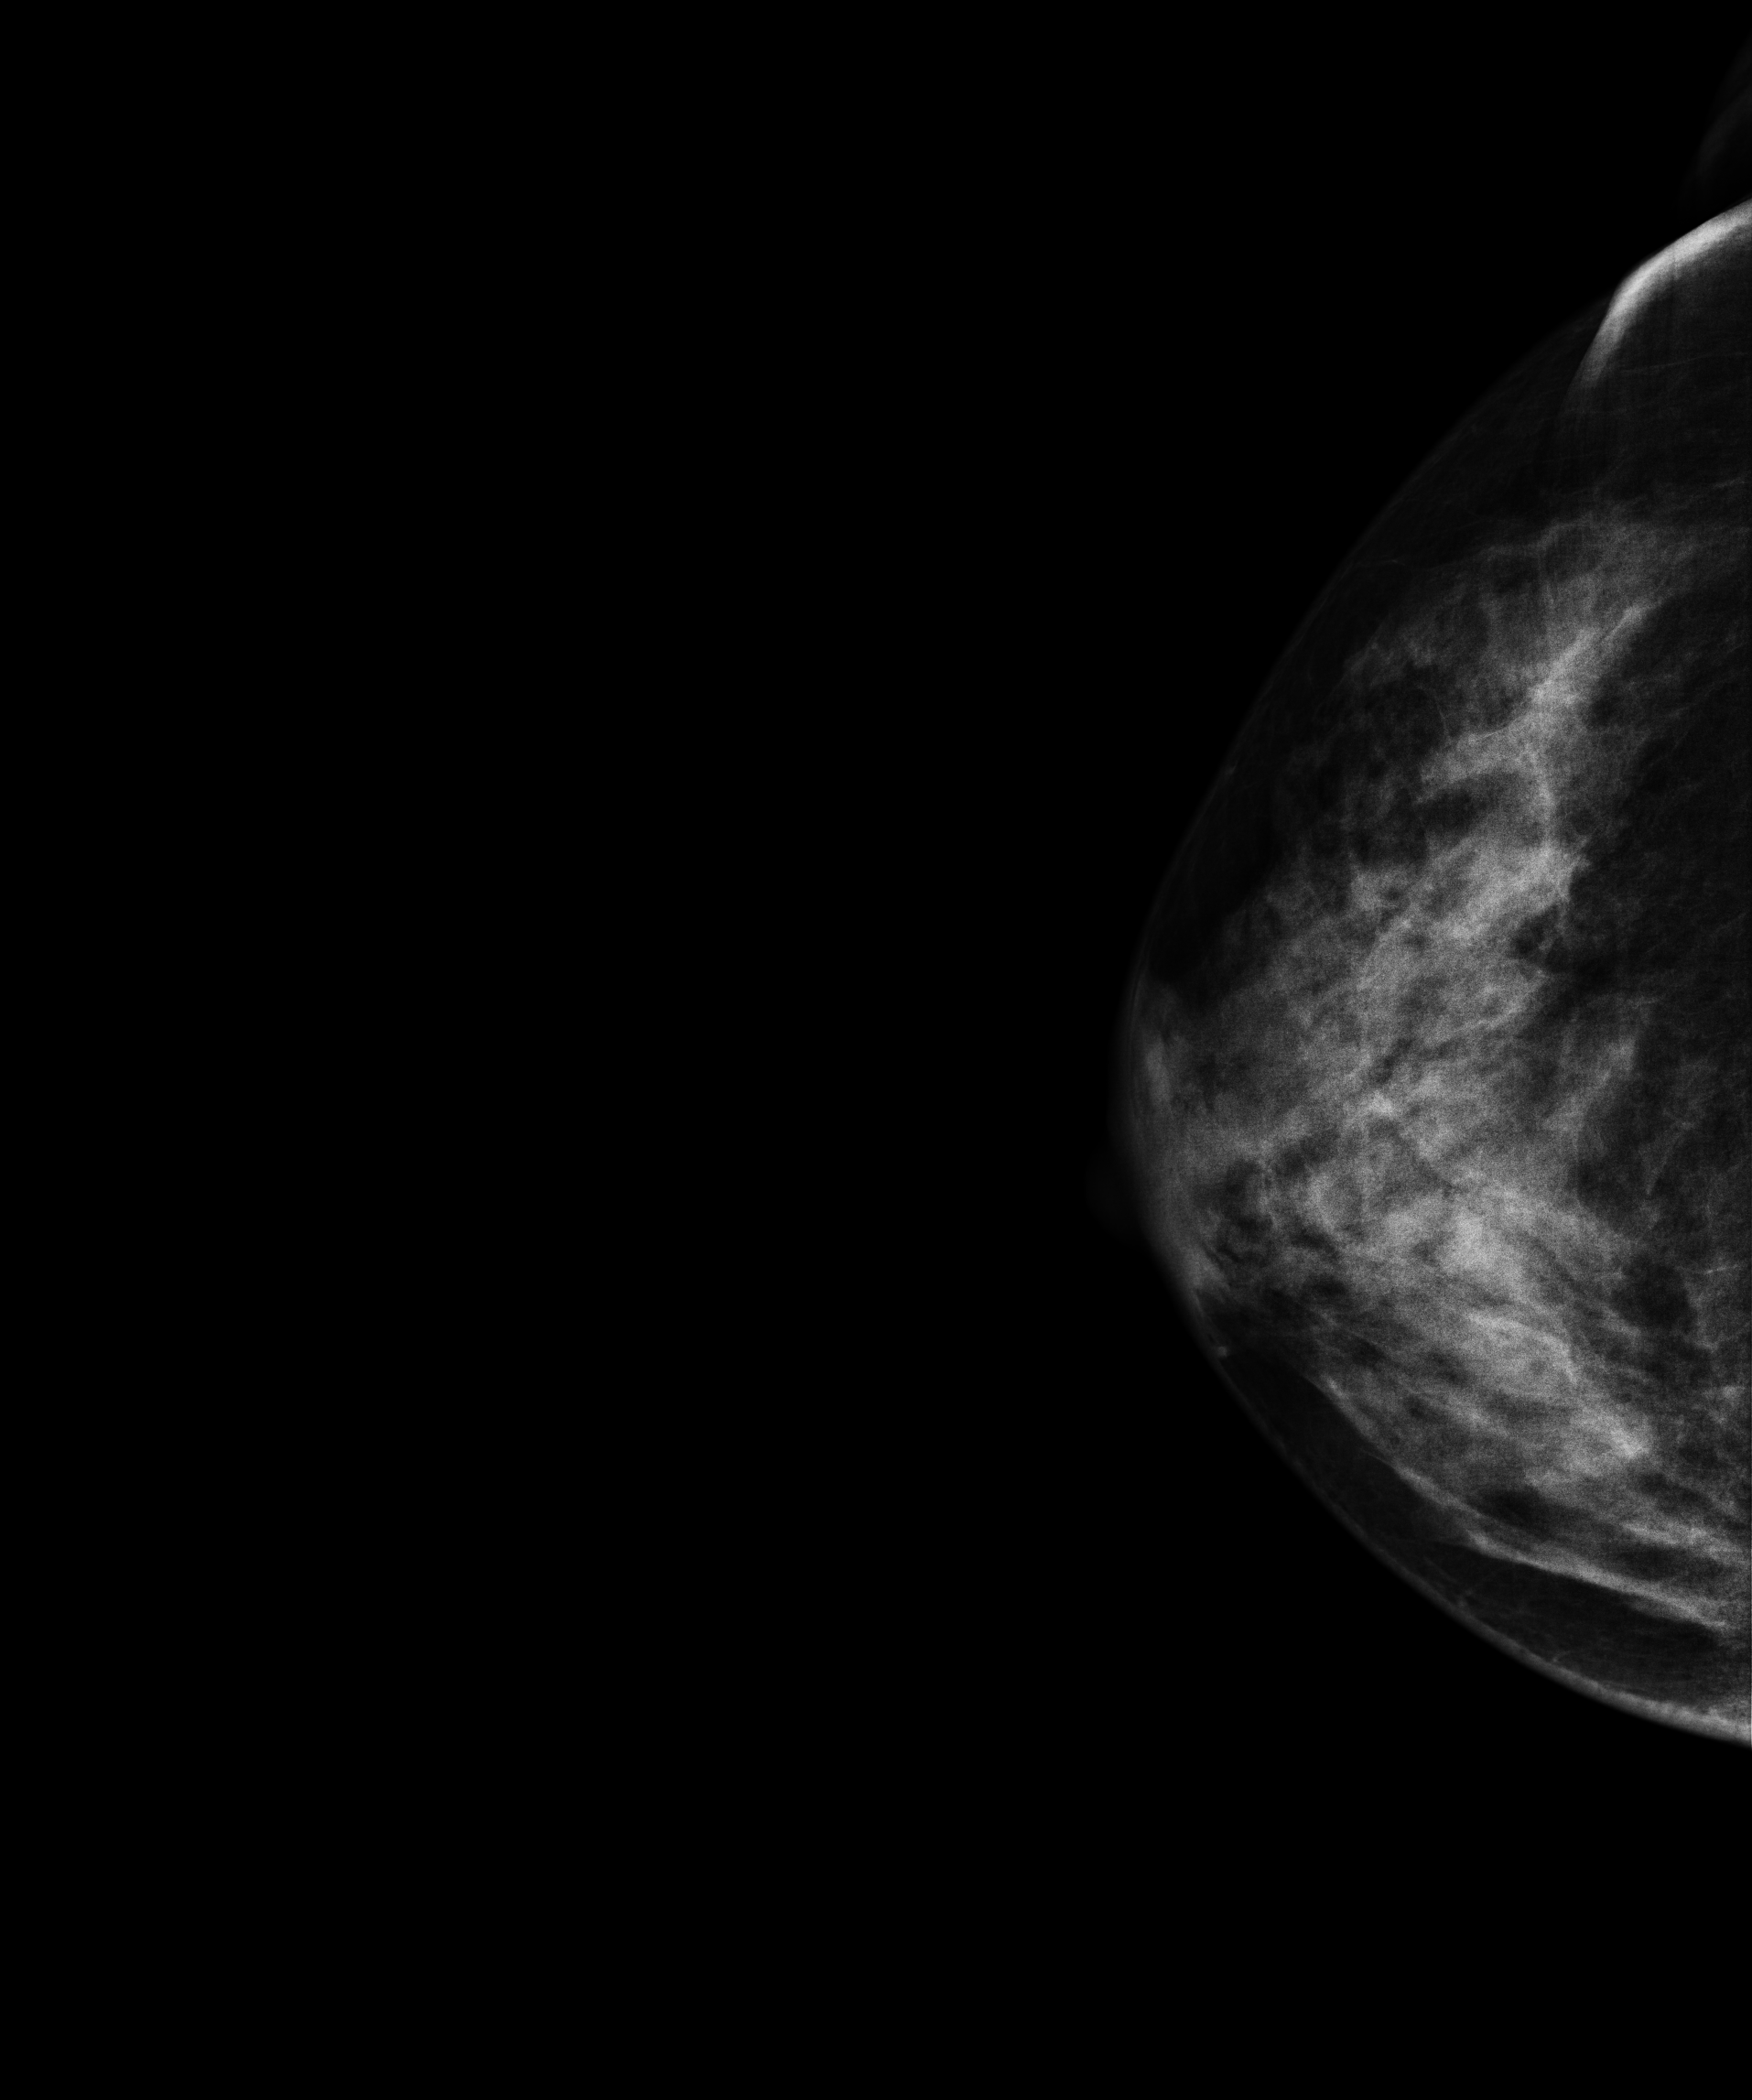
Right-breast mammogram, cranio-caudal. 48 y/o patient.
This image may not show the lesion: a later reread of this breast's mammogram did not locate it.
This breast has a mass, pathology-confirmed benign.